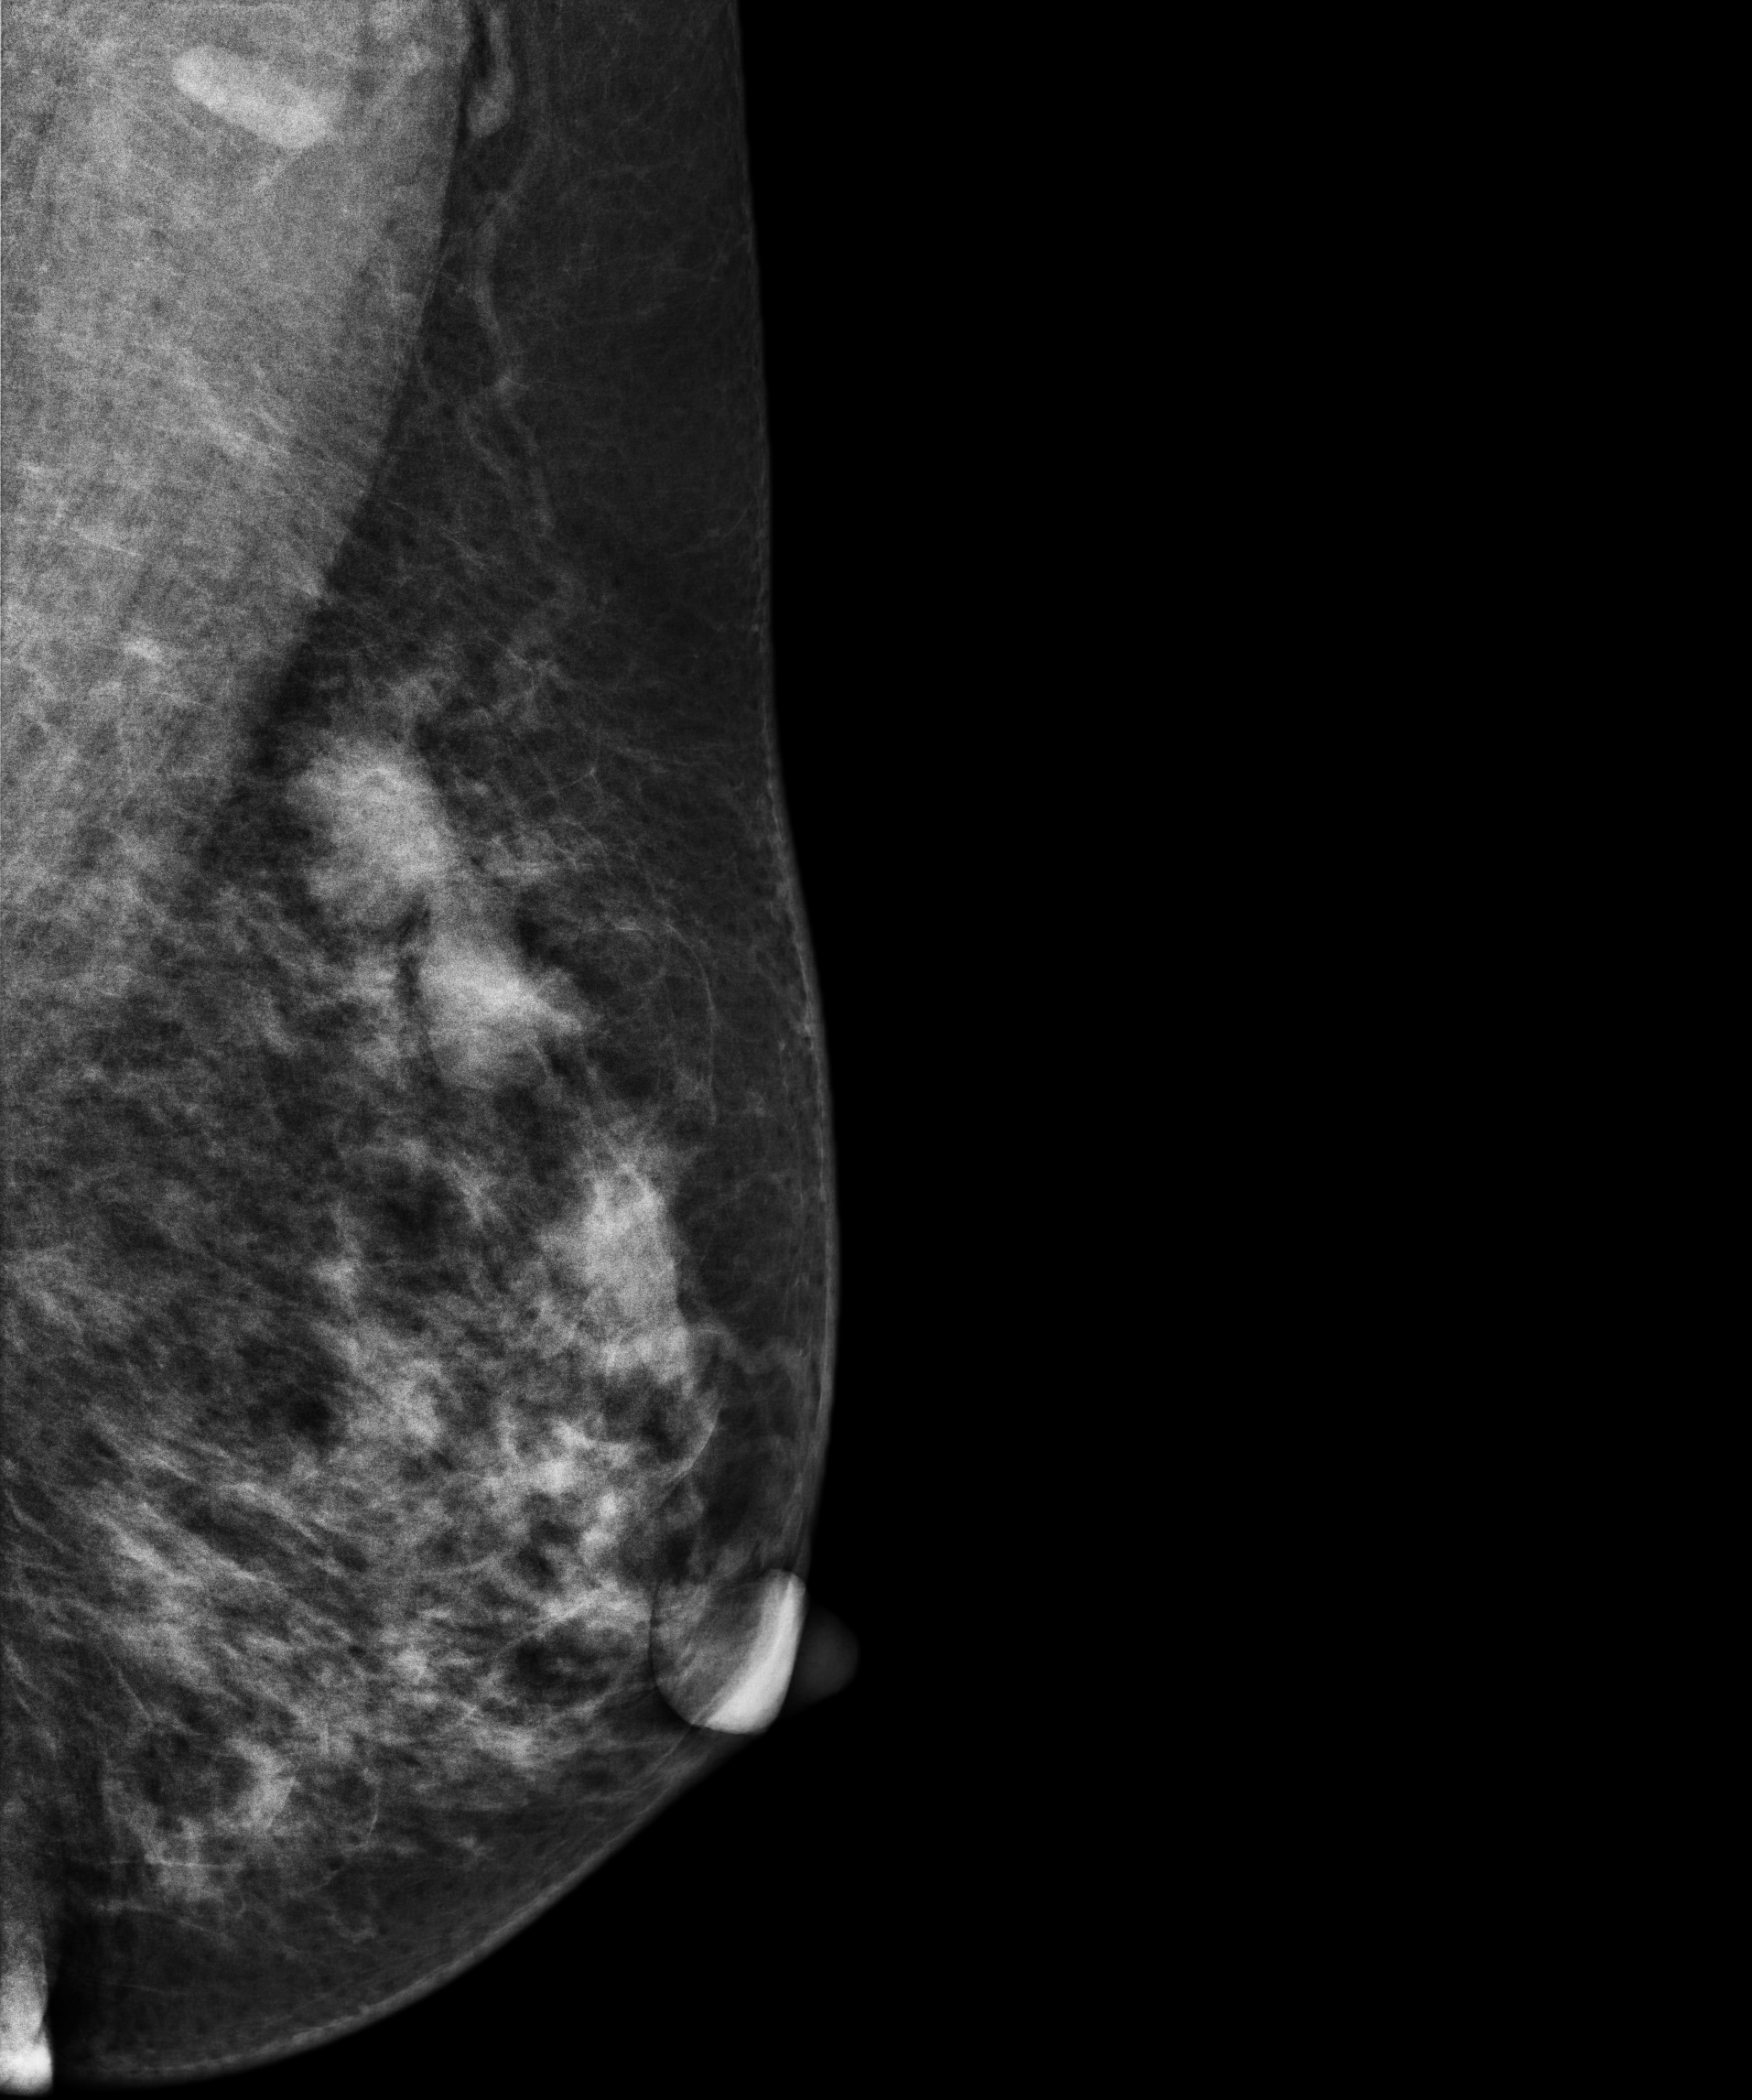
Medio-lateral oblique mammogram of the left breast. Patient age 49.
This breast has a mass, histologically confirmed malignant. Molecular subtype: luminal A.